Cranio-caudal mammogram of the left breast. 44 y/o patient.
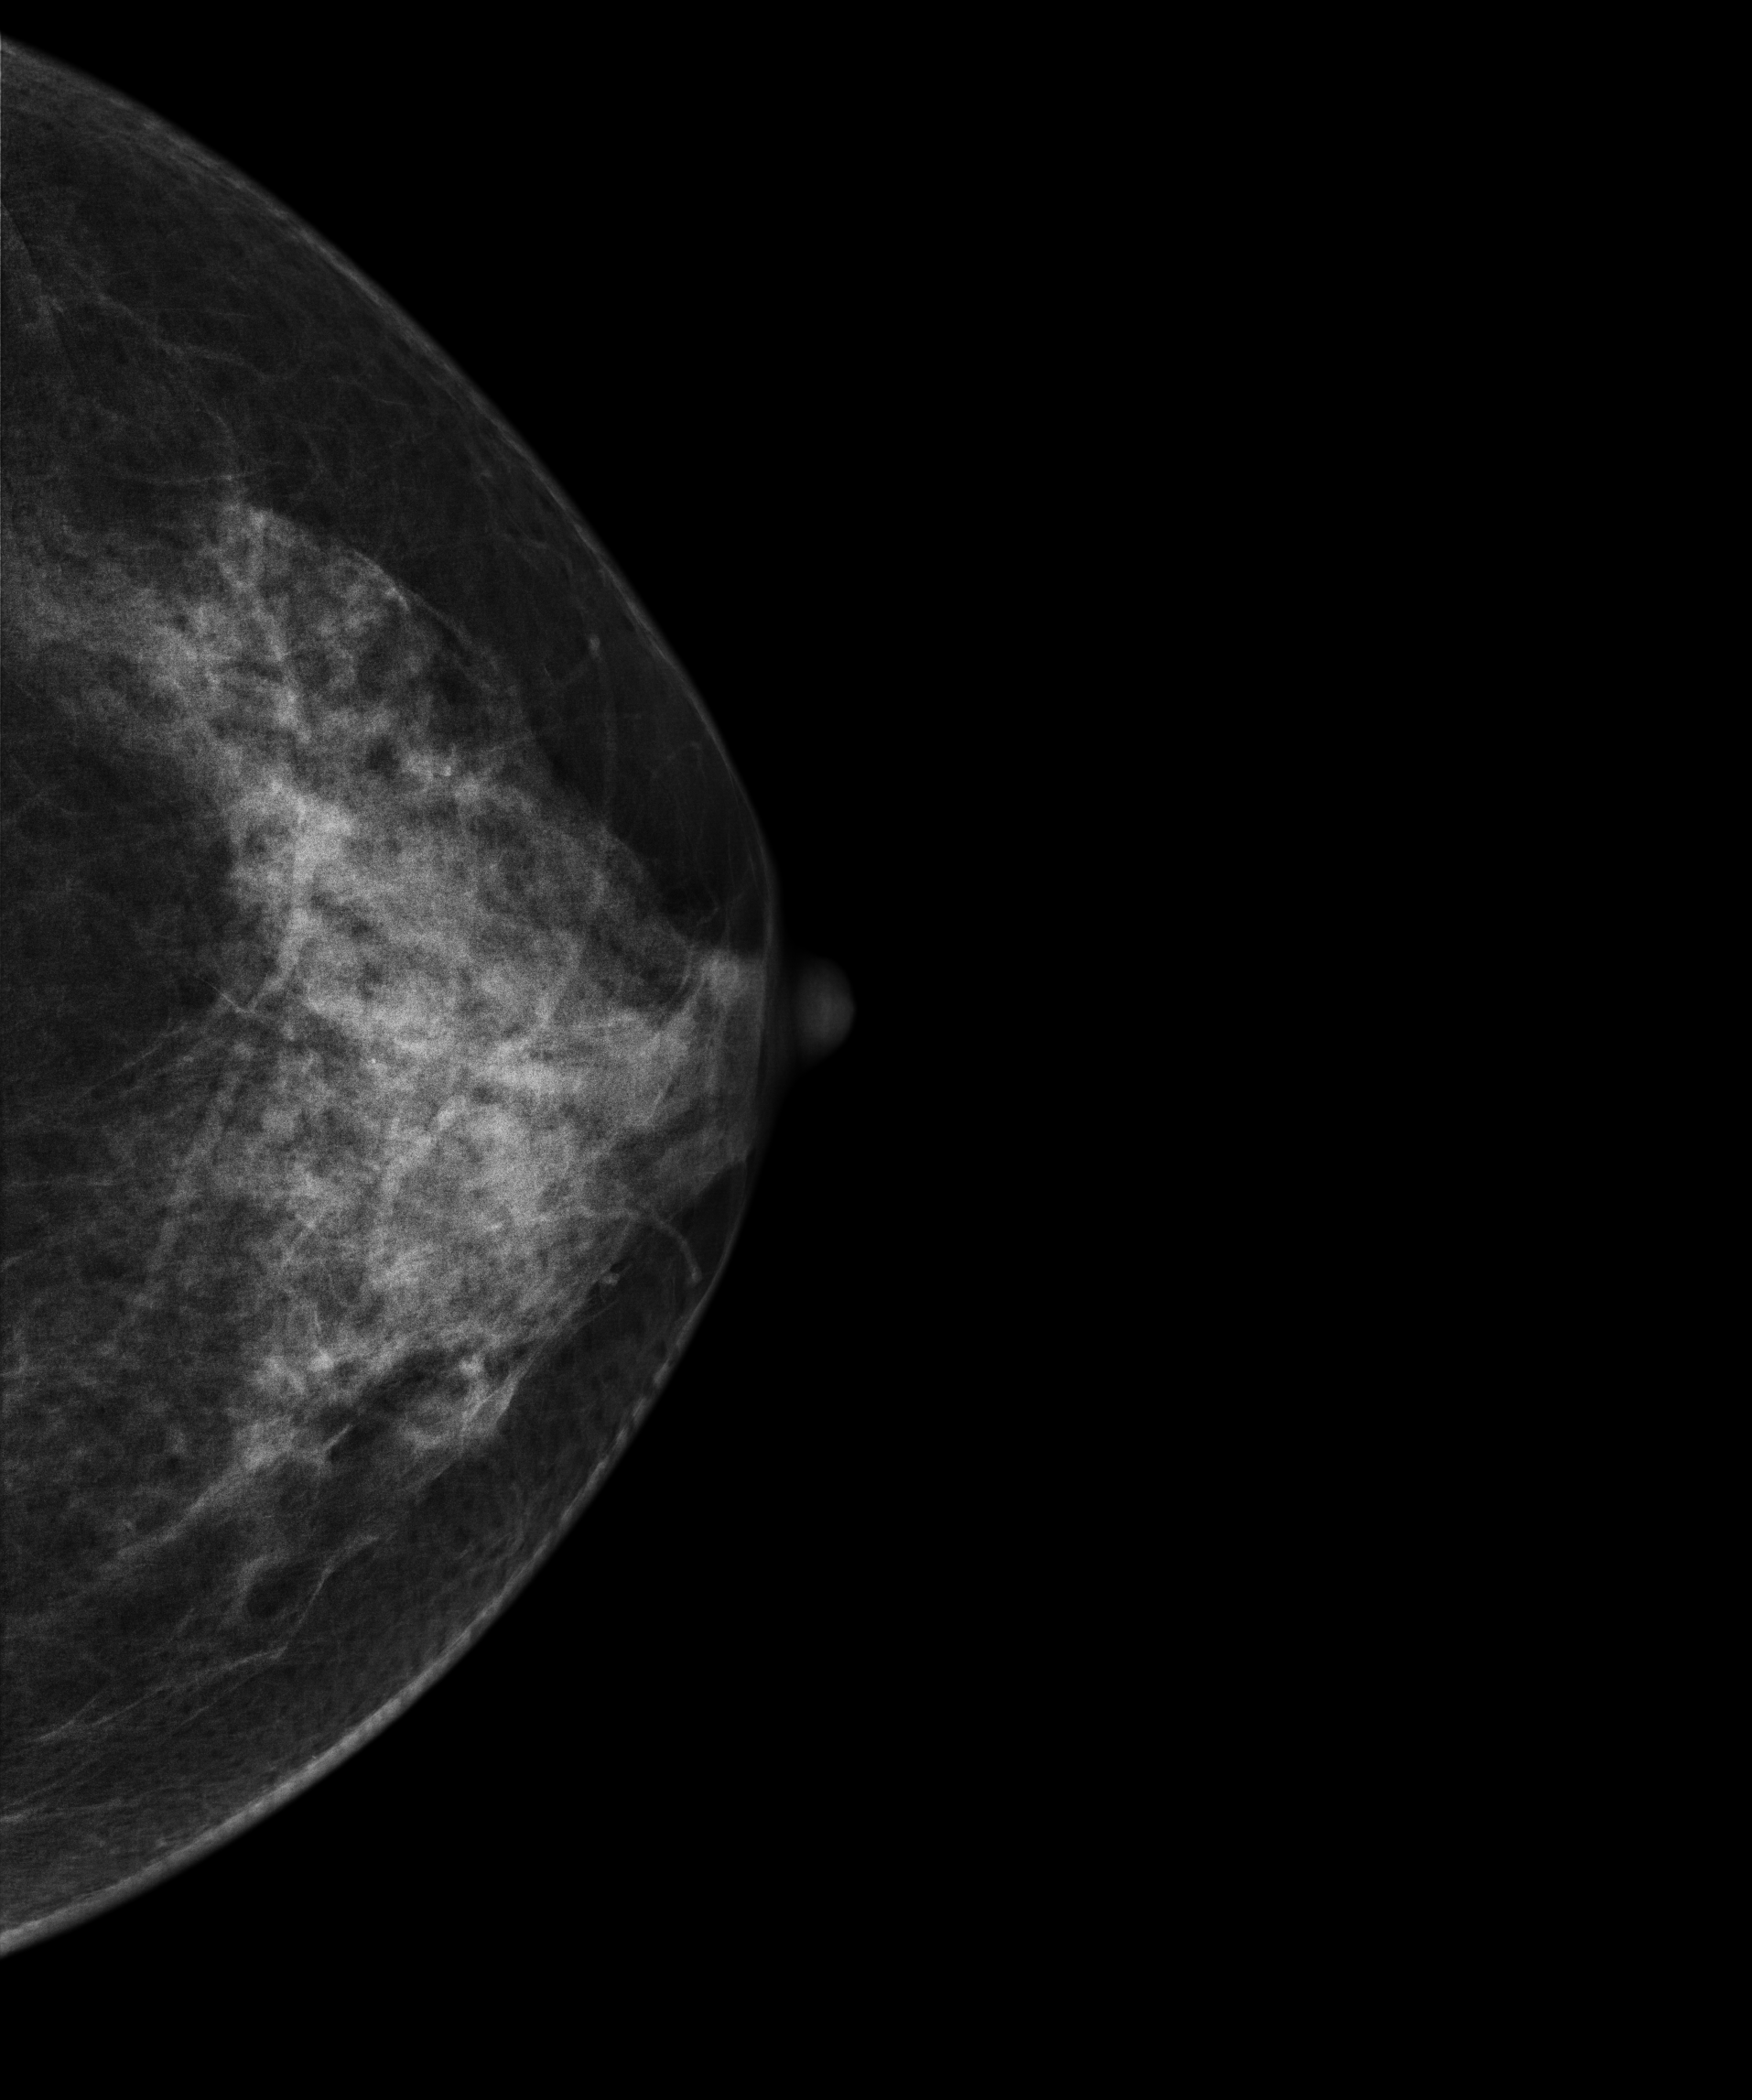
Contralateral breast — no documented abnormality on this side.